Mammogram, left breast, MLO view. 48 y/o patient.
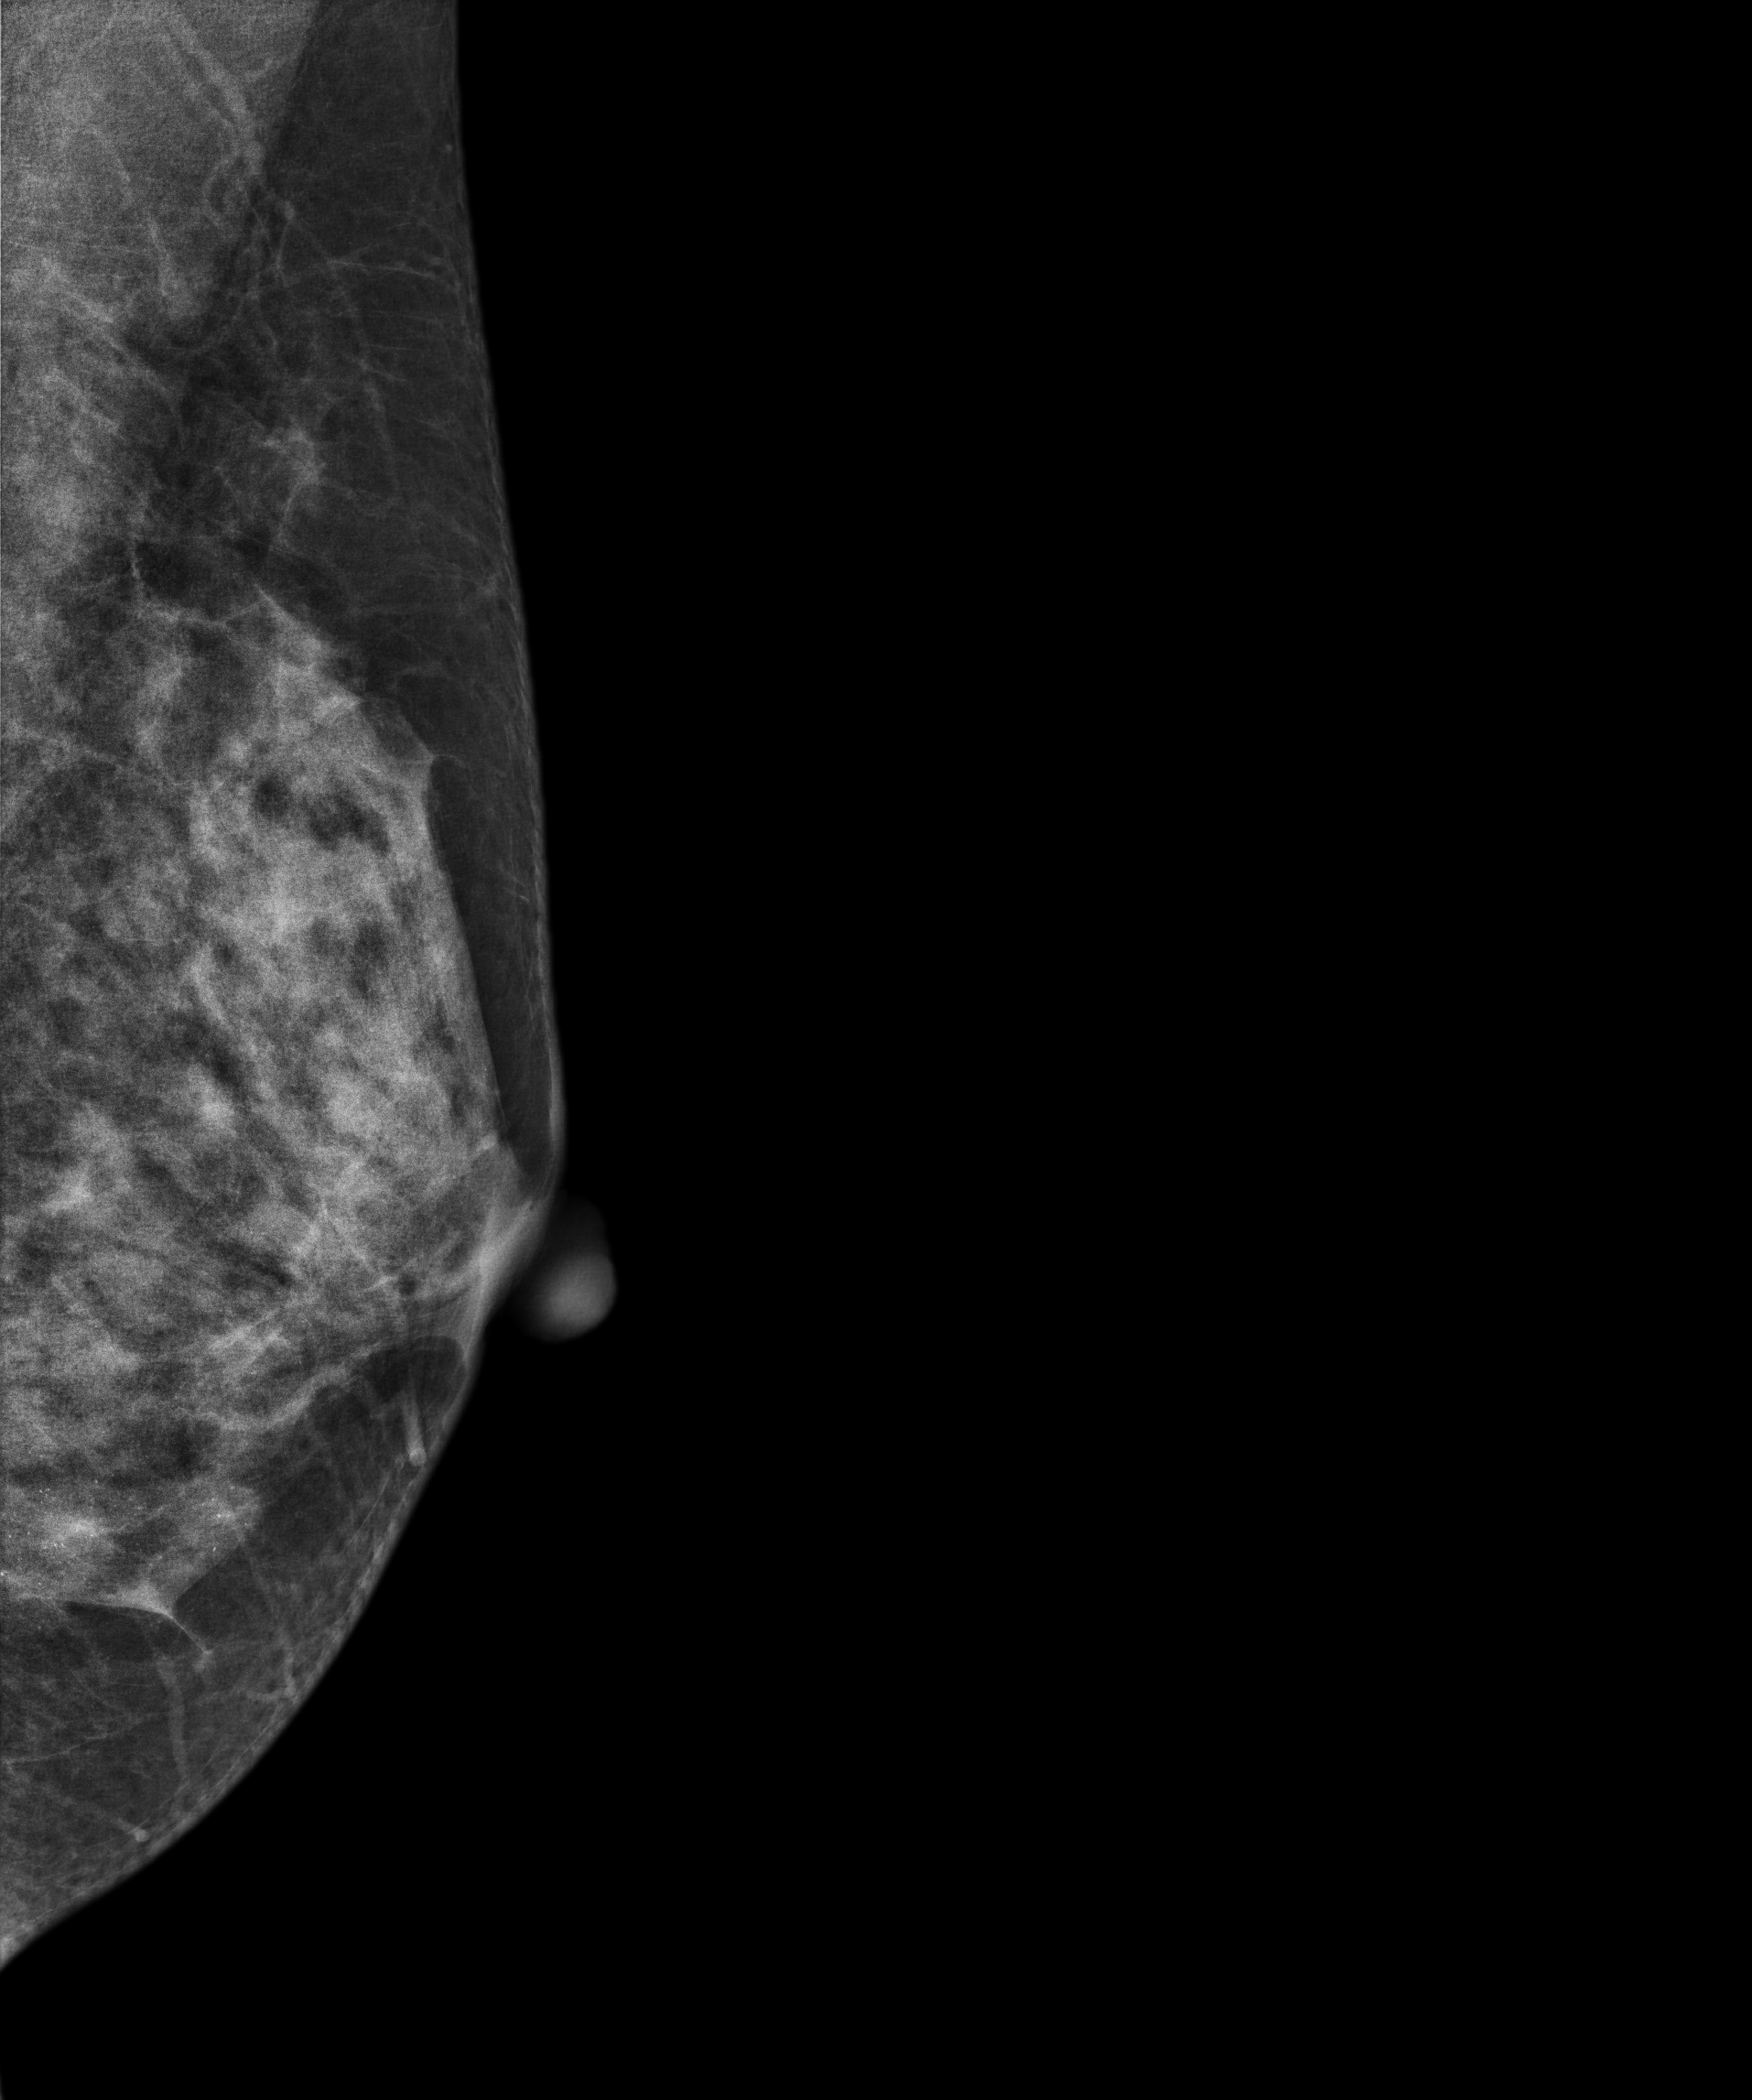
Contralateral breast — no documented abnormality on this side.